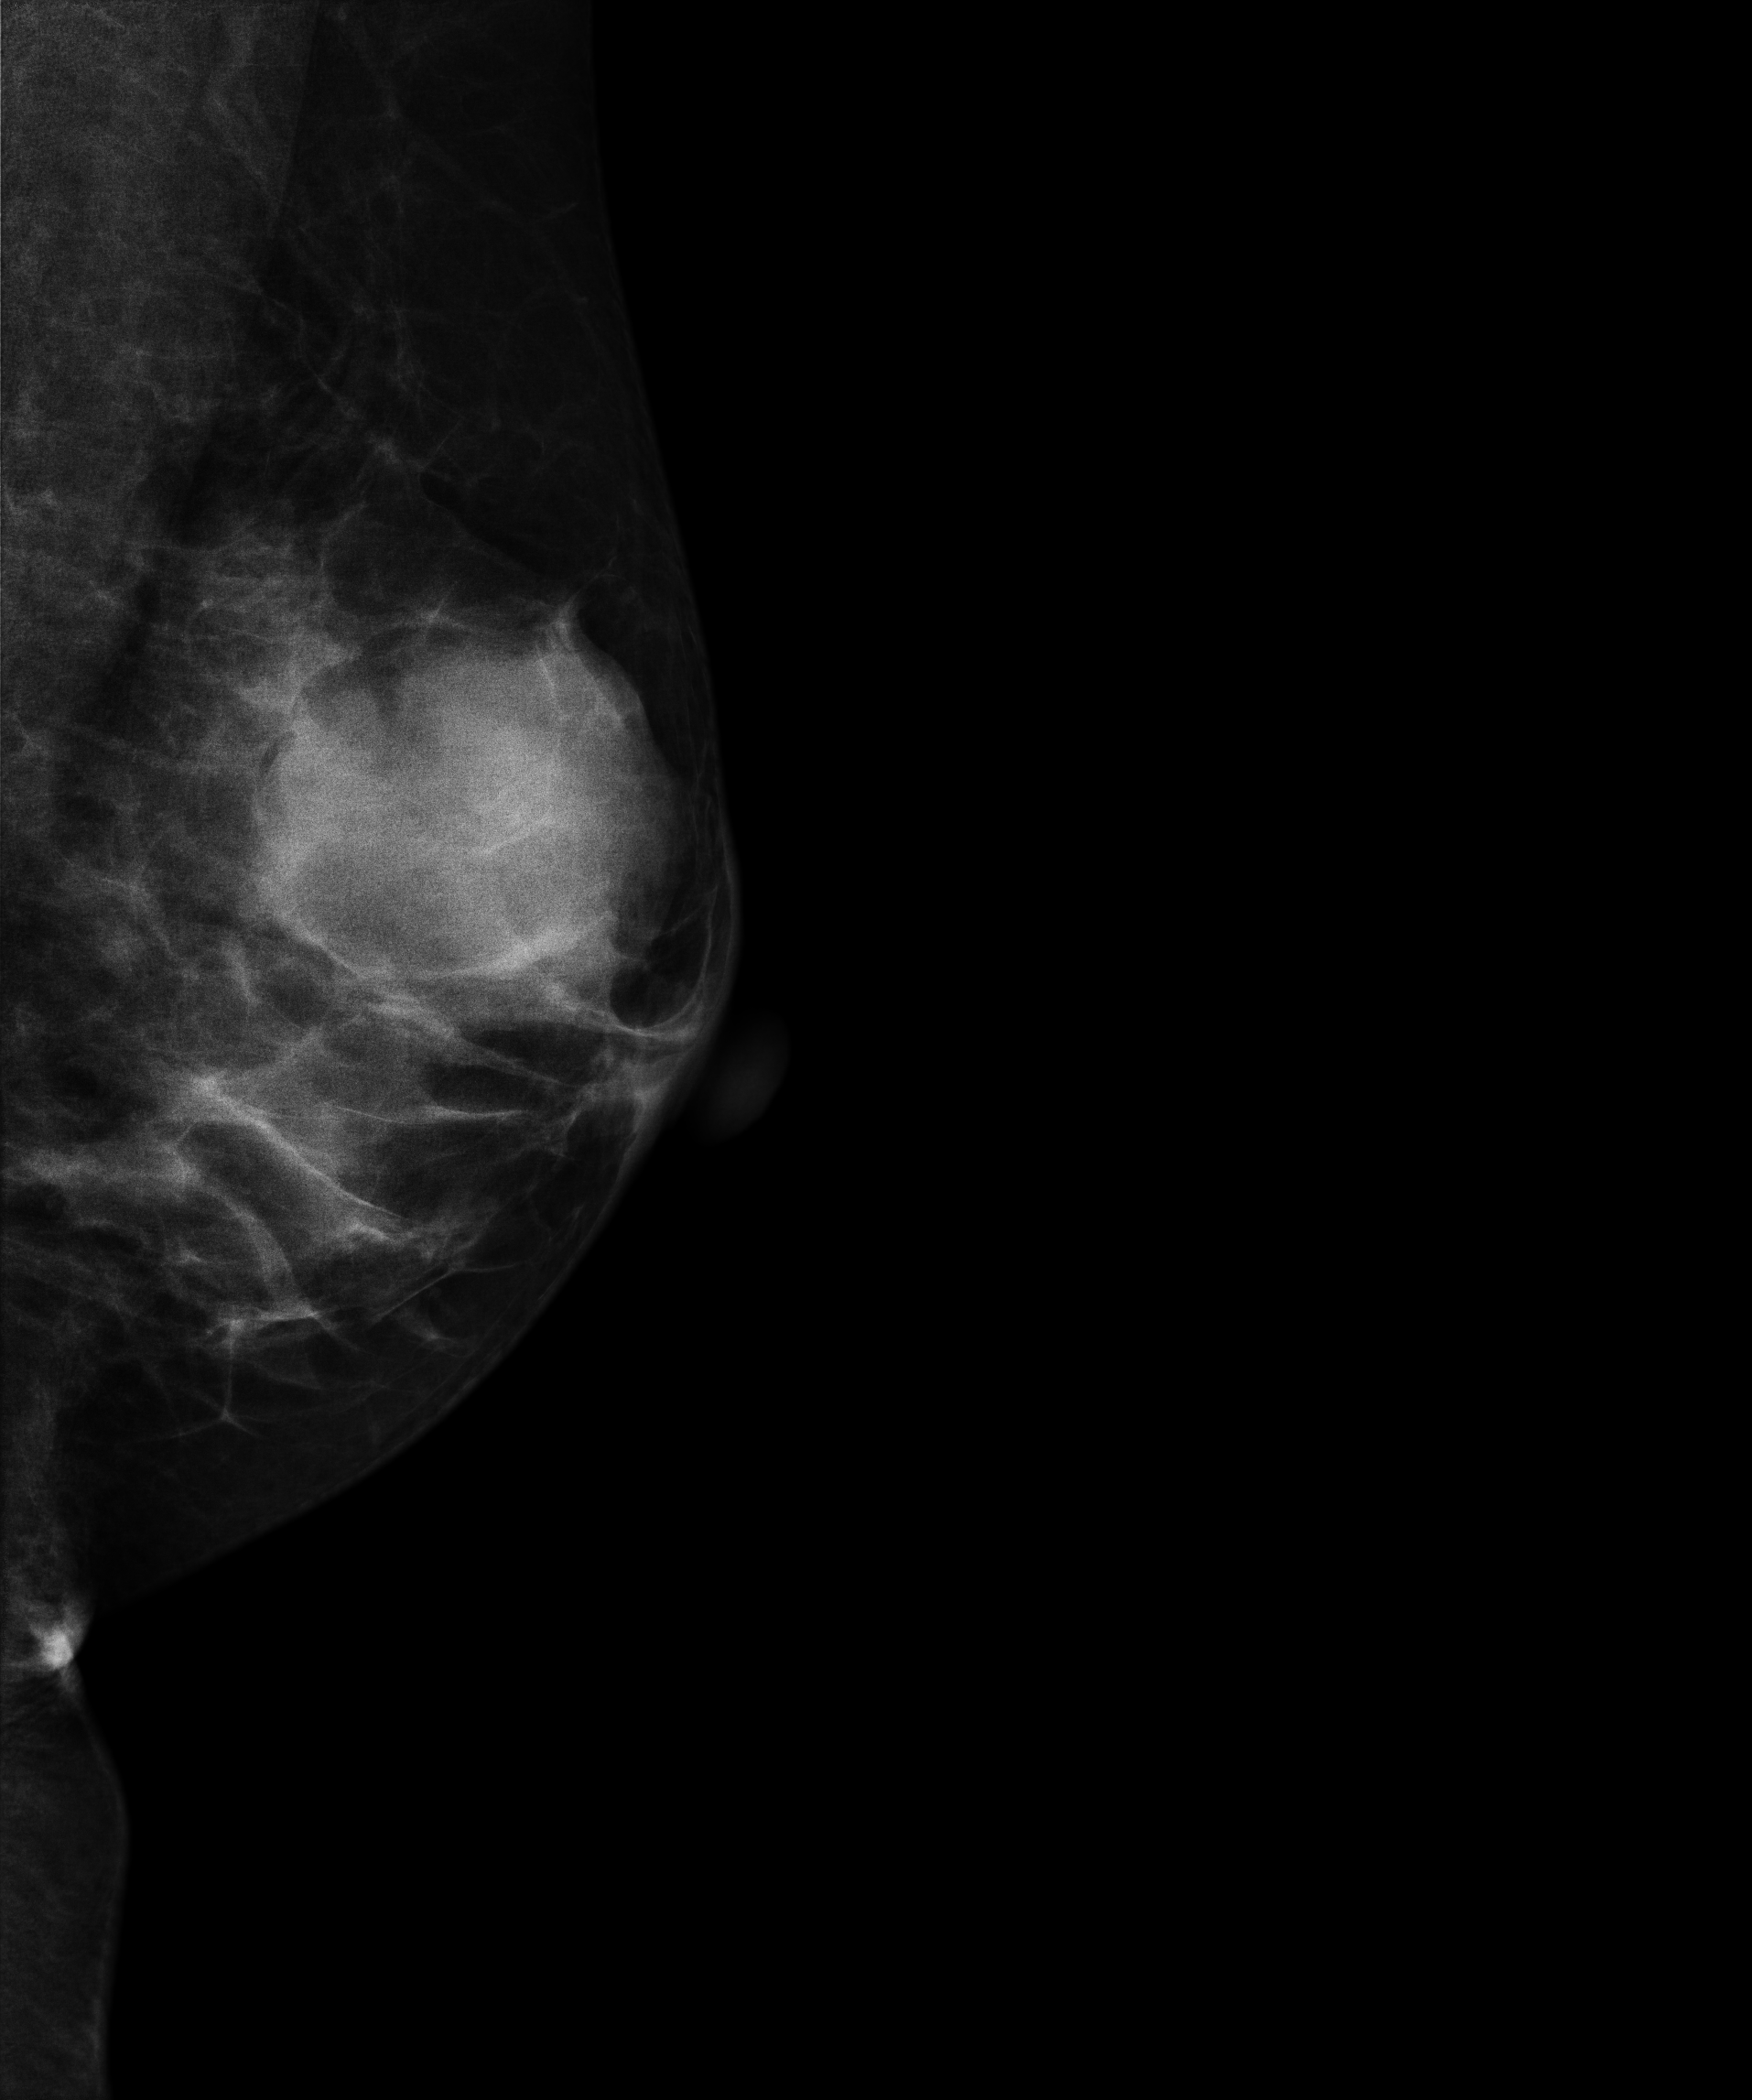
Mammogram — left MLO. 48-year-old patient.
This breast has a mass, biopsy-confirmed benign.